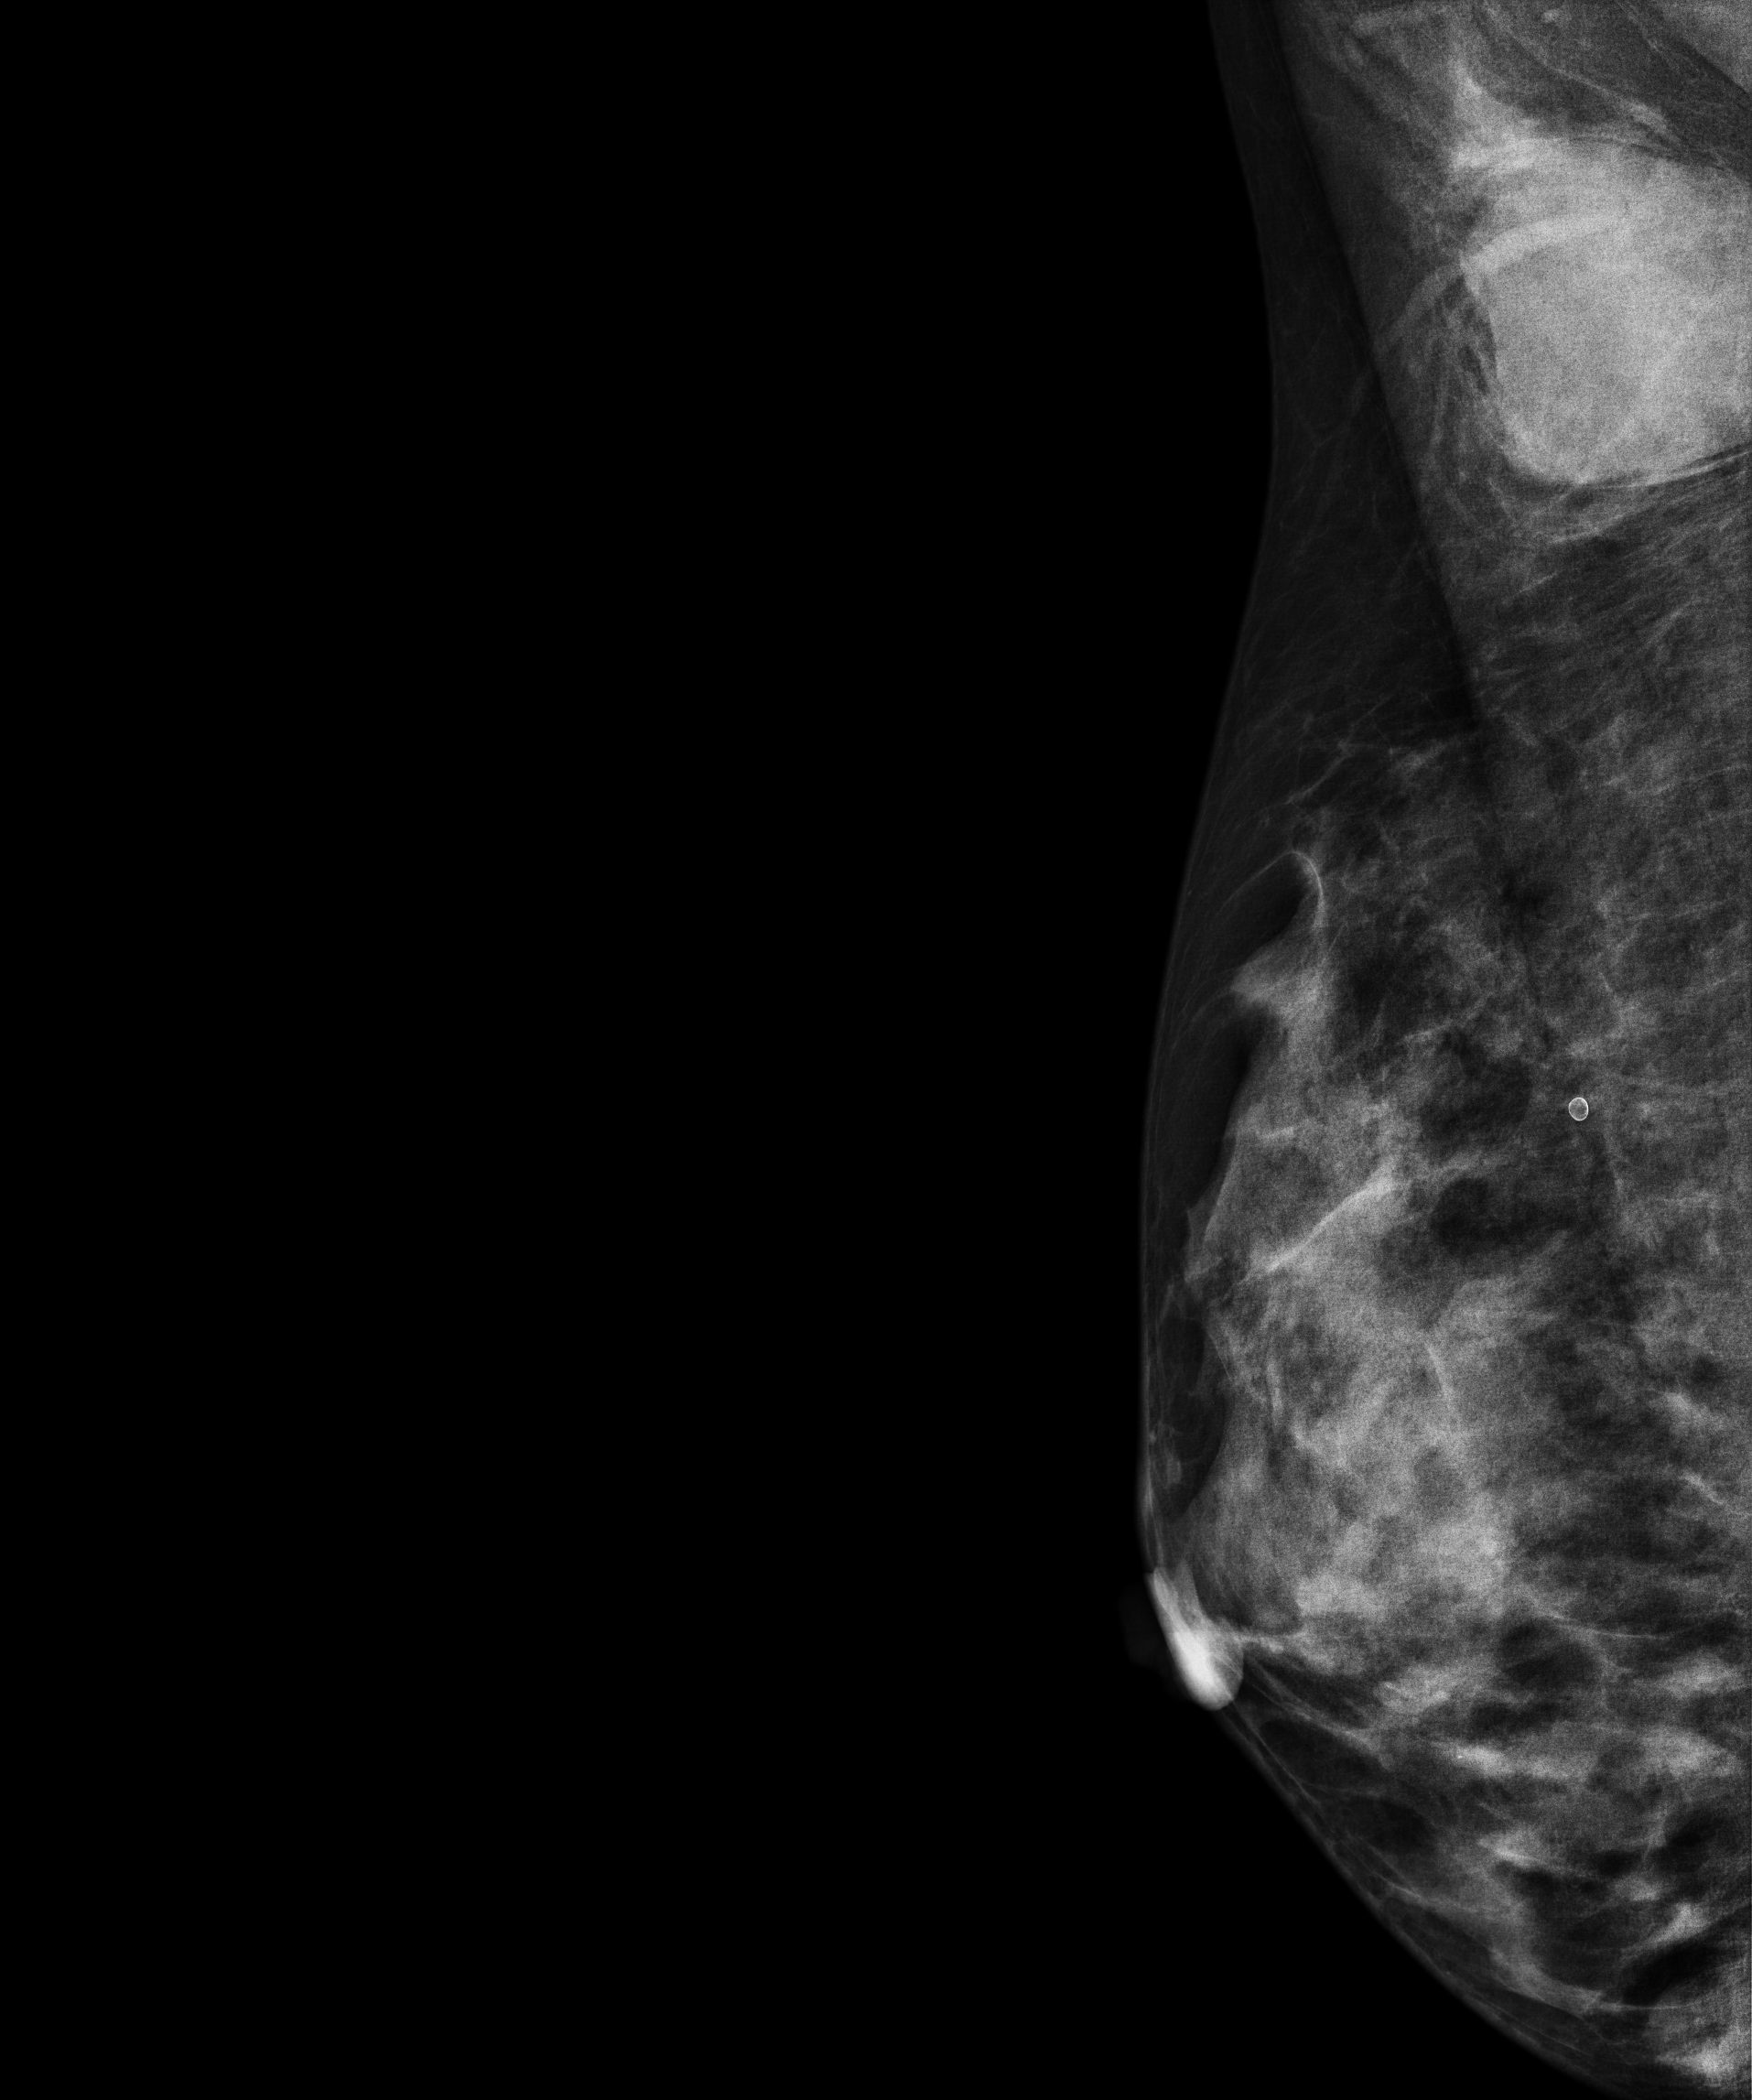
Mammogram — right MLO. 45-year-old patient.
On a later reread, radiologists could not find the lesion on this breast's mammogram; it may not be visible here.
This breast has a mass, biopsy-confirmed benign.